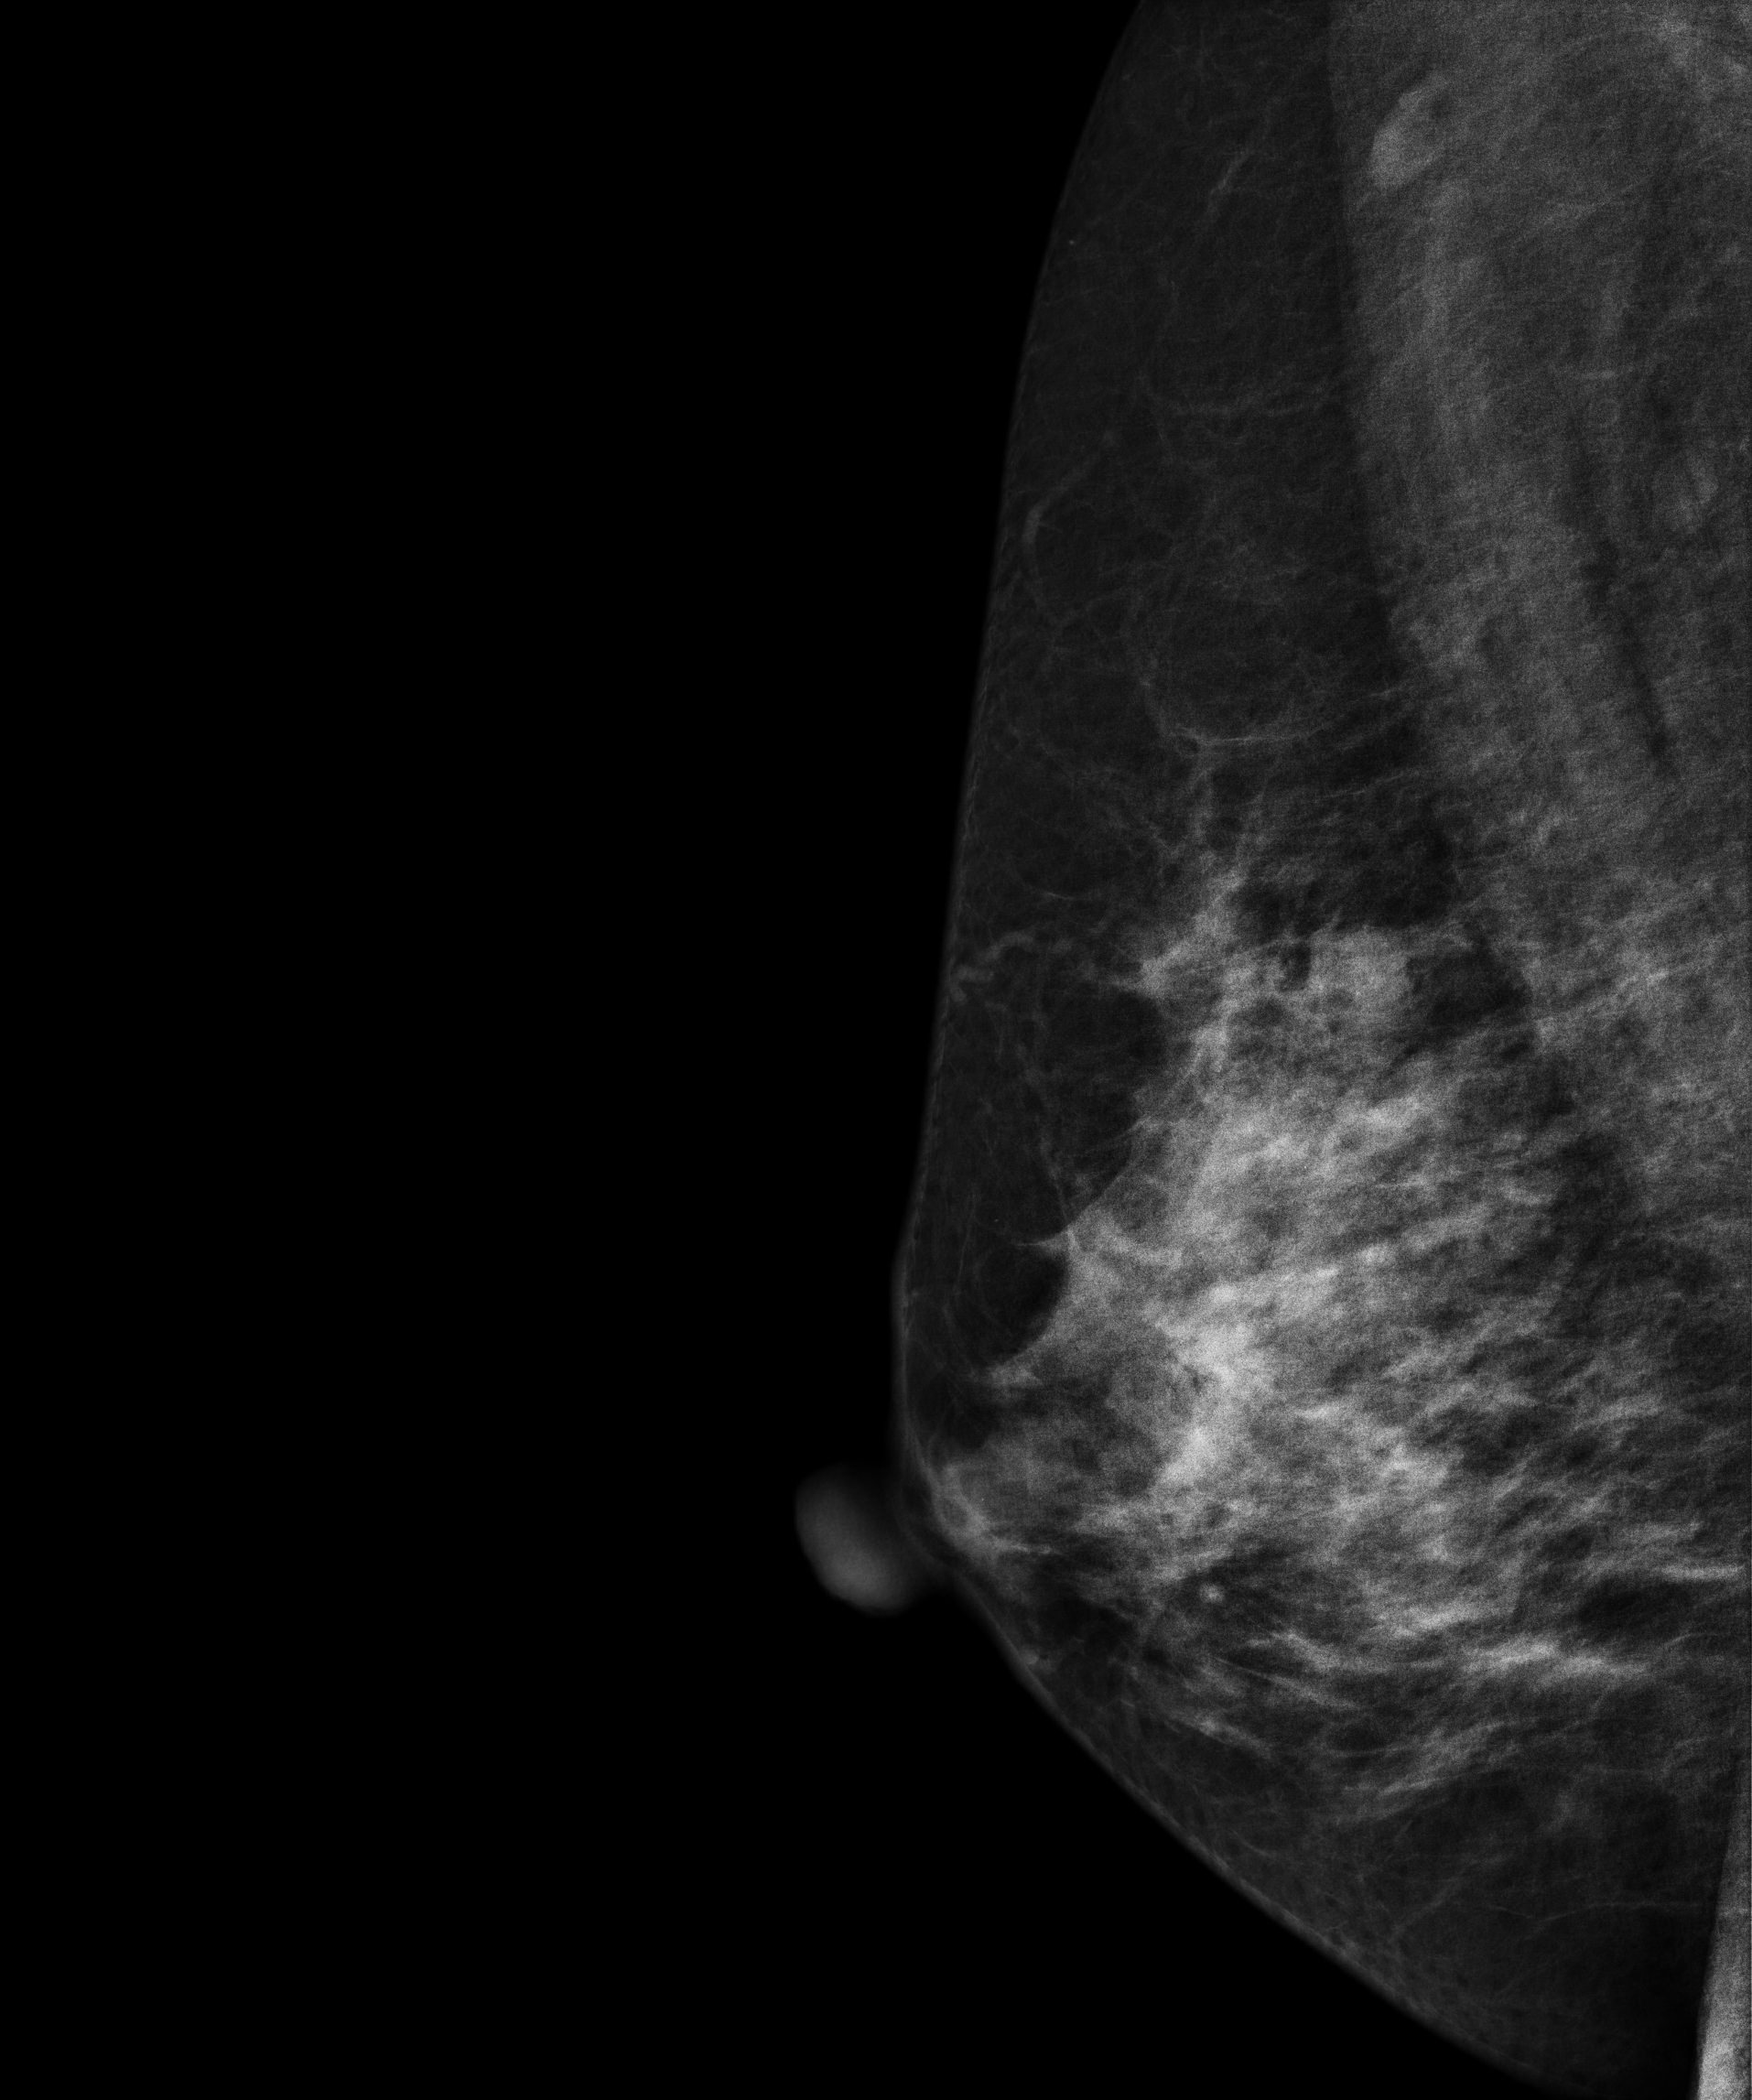
Digital mammography. Right breast, MLO projection. 50-year-old patient.
This breast has a mass, histologically confirmed malignant. Molecular subtype: luminal B.